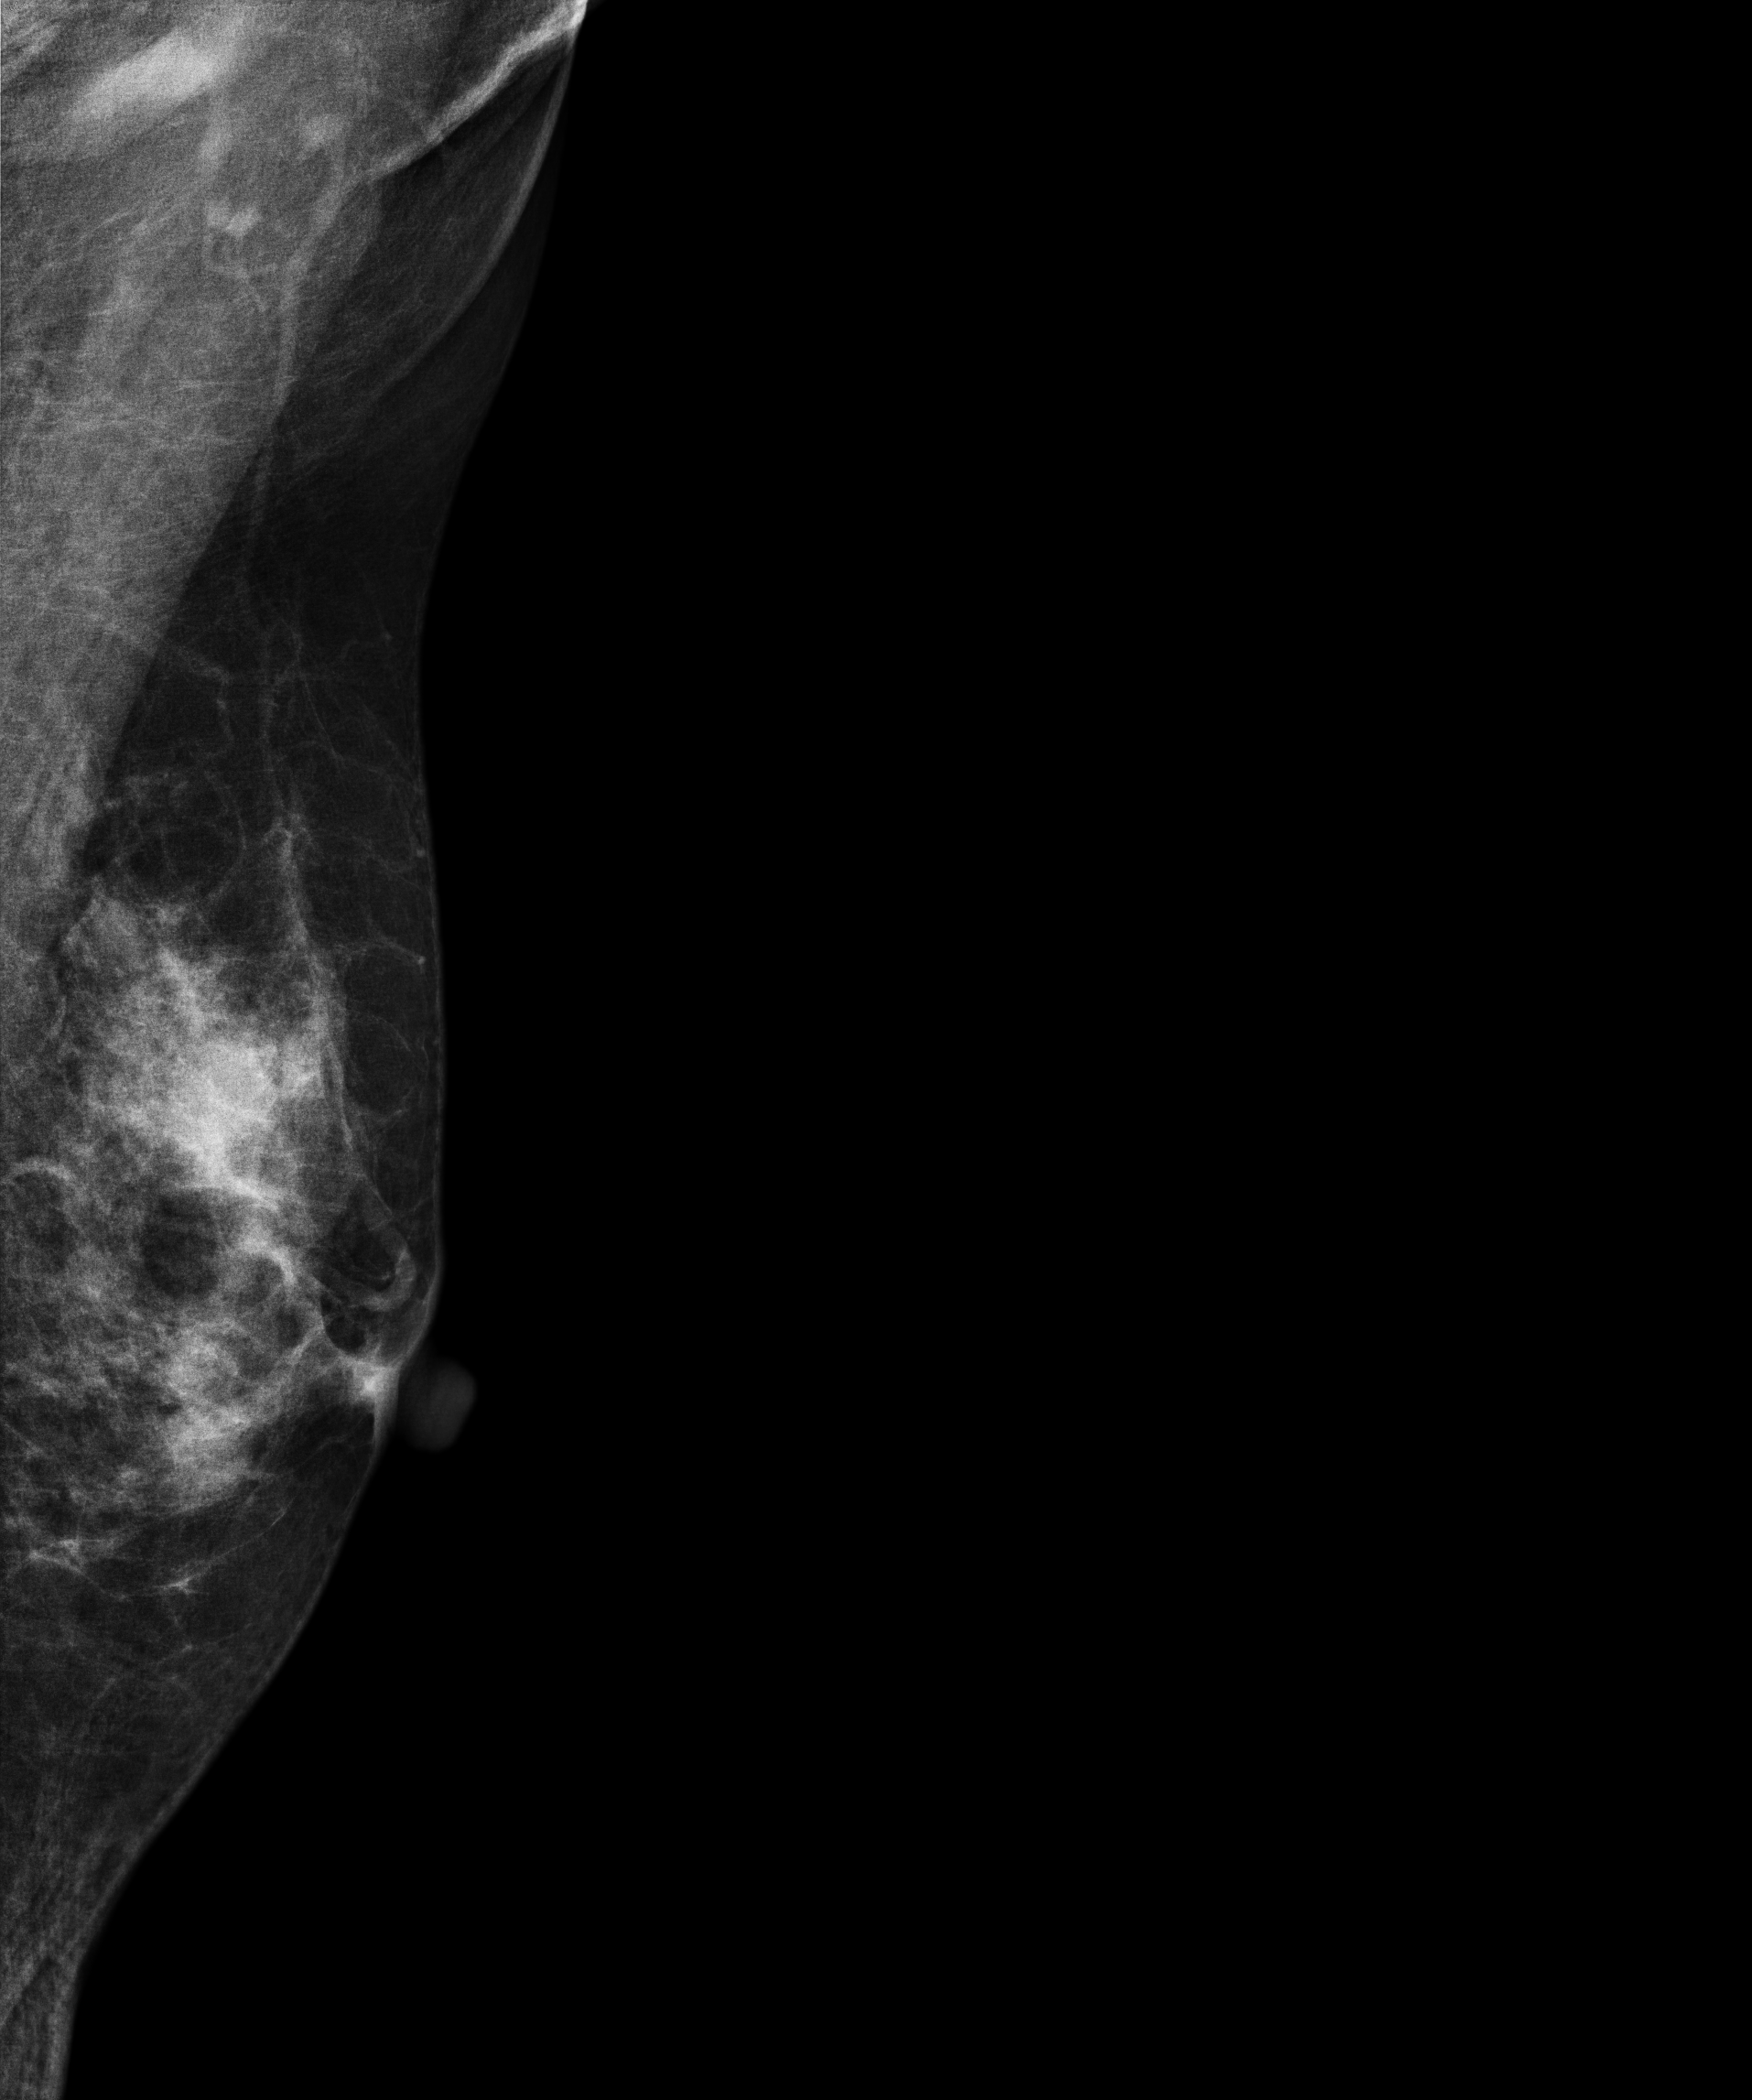
MLO mammogram of the left breast. 59 y/o patient.
This breast has a mass, pathology-confirmed malignant. Molecular subtype: triple-negative.